Left-breast mammogram, CC. 43 y/o patient.
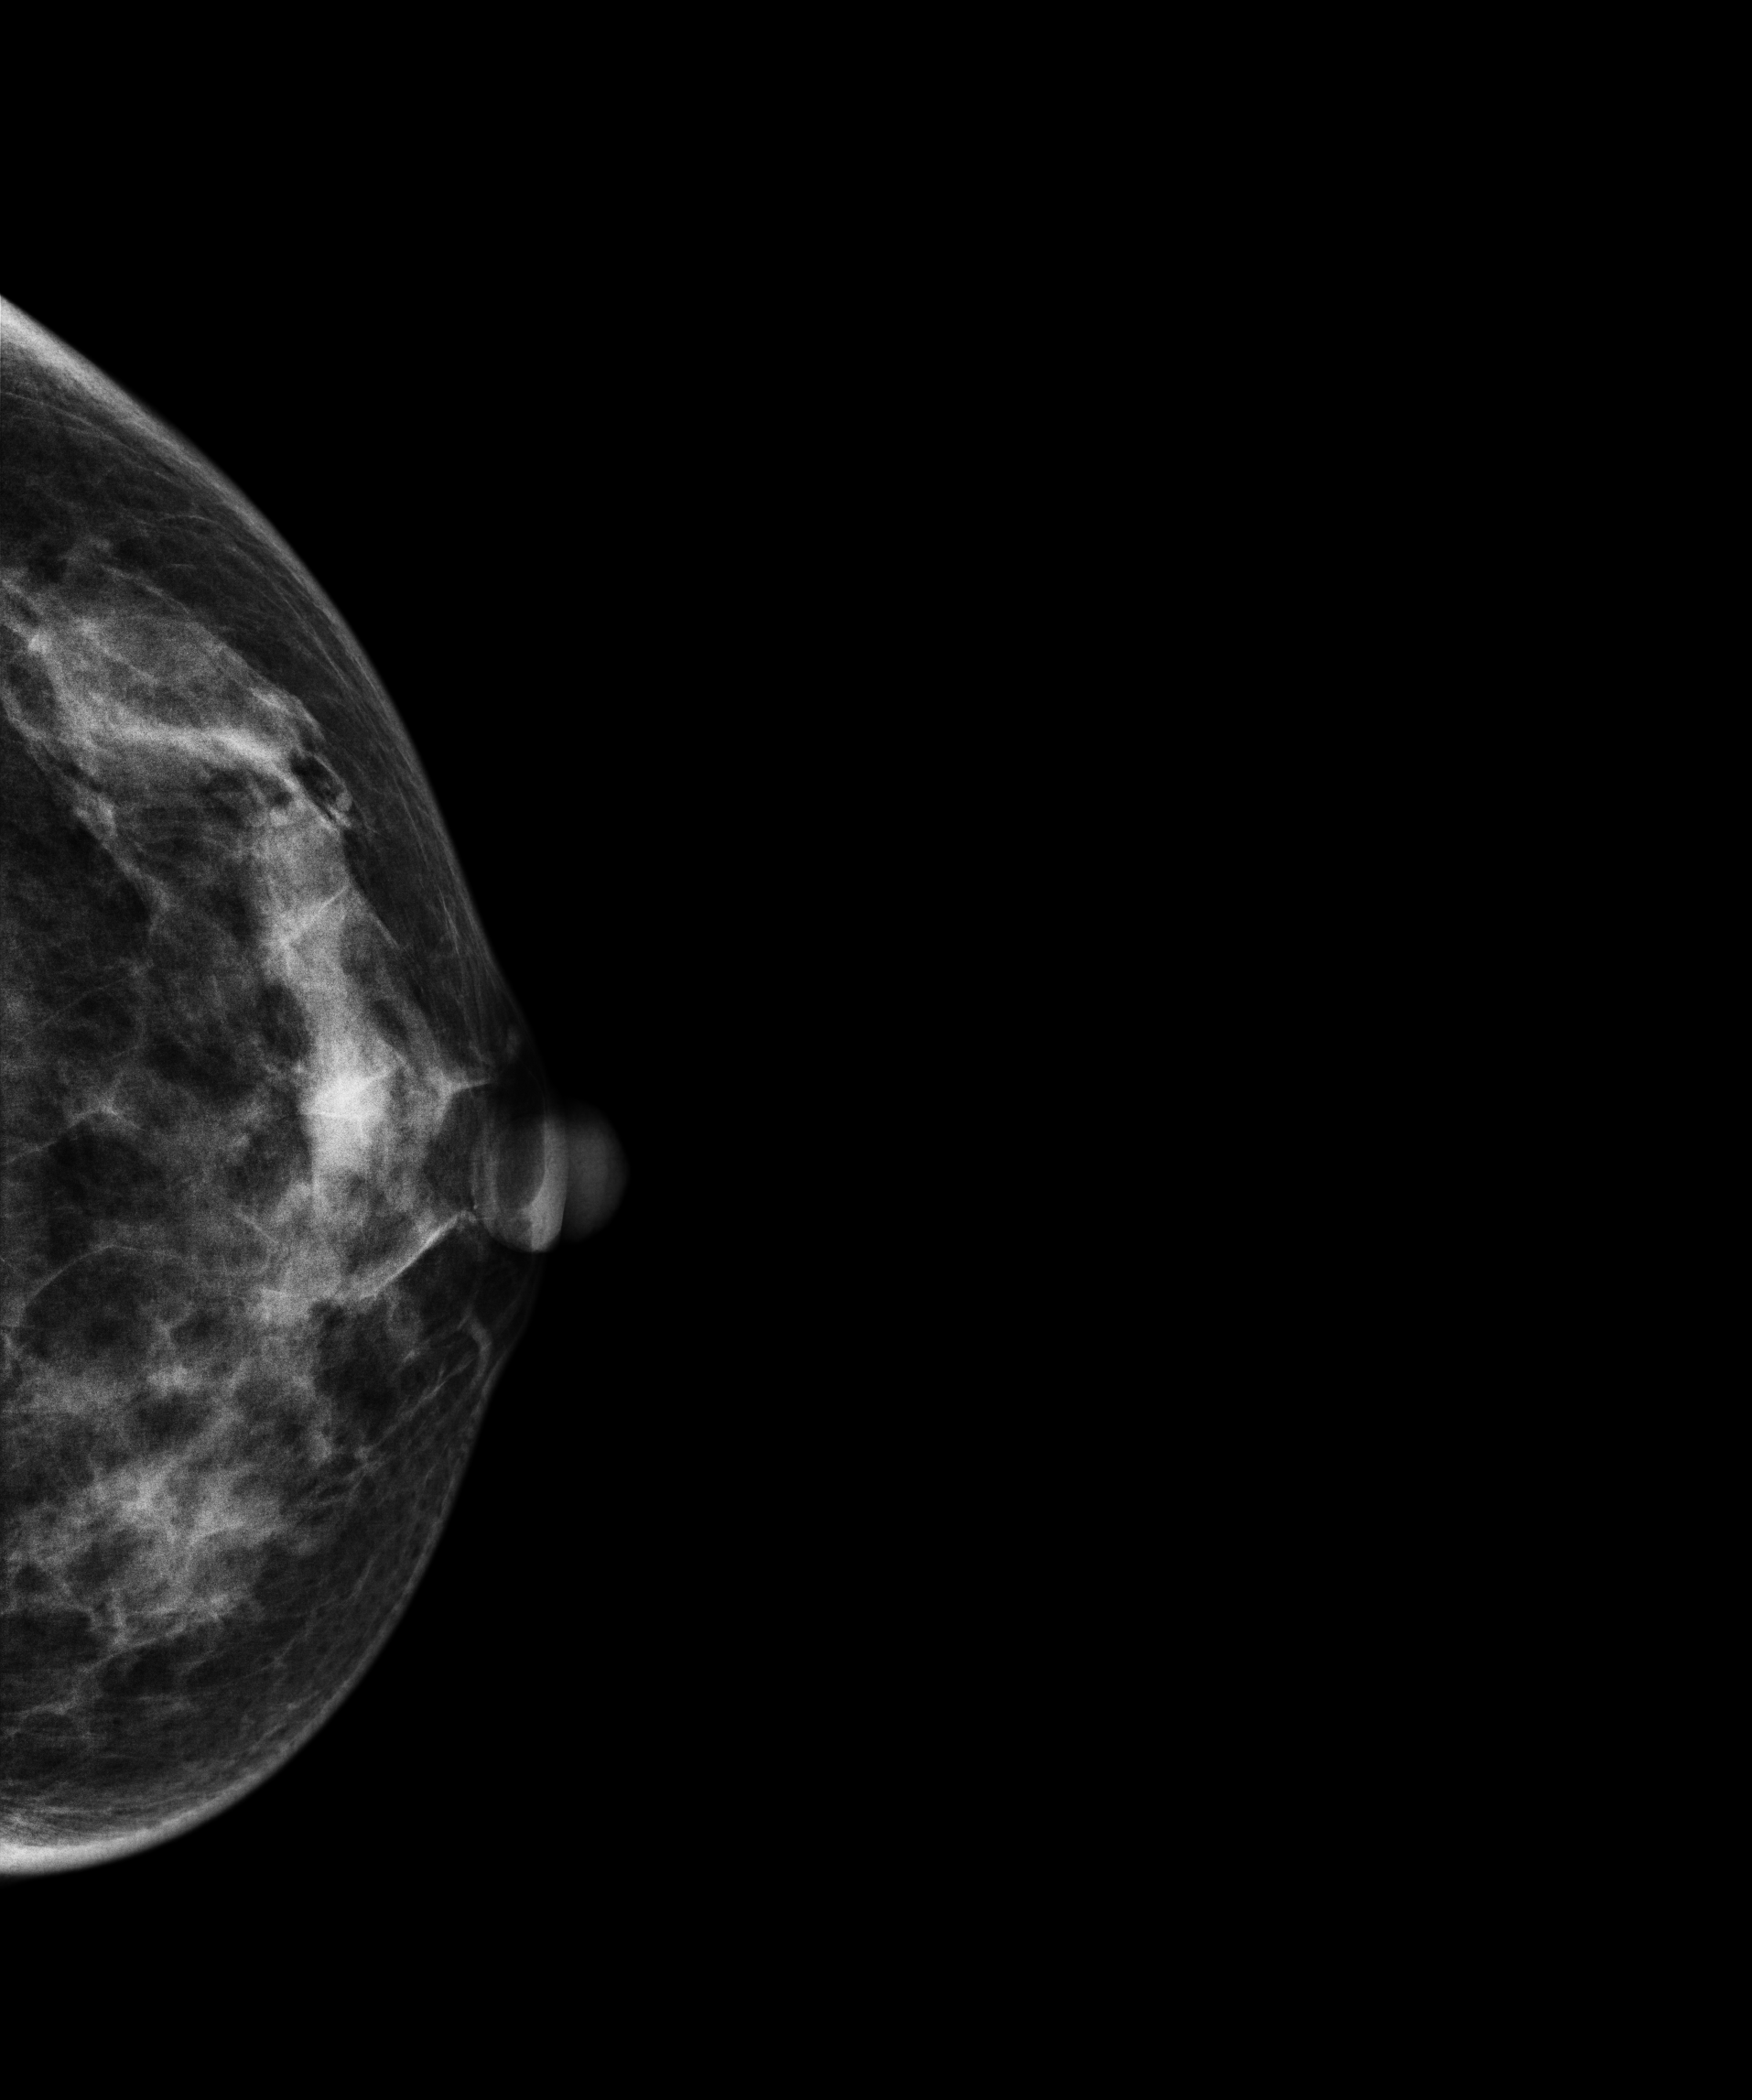
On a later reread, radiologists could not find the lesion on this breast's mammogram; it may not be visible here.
This breast has a mass, biopsy-confirmed benign.